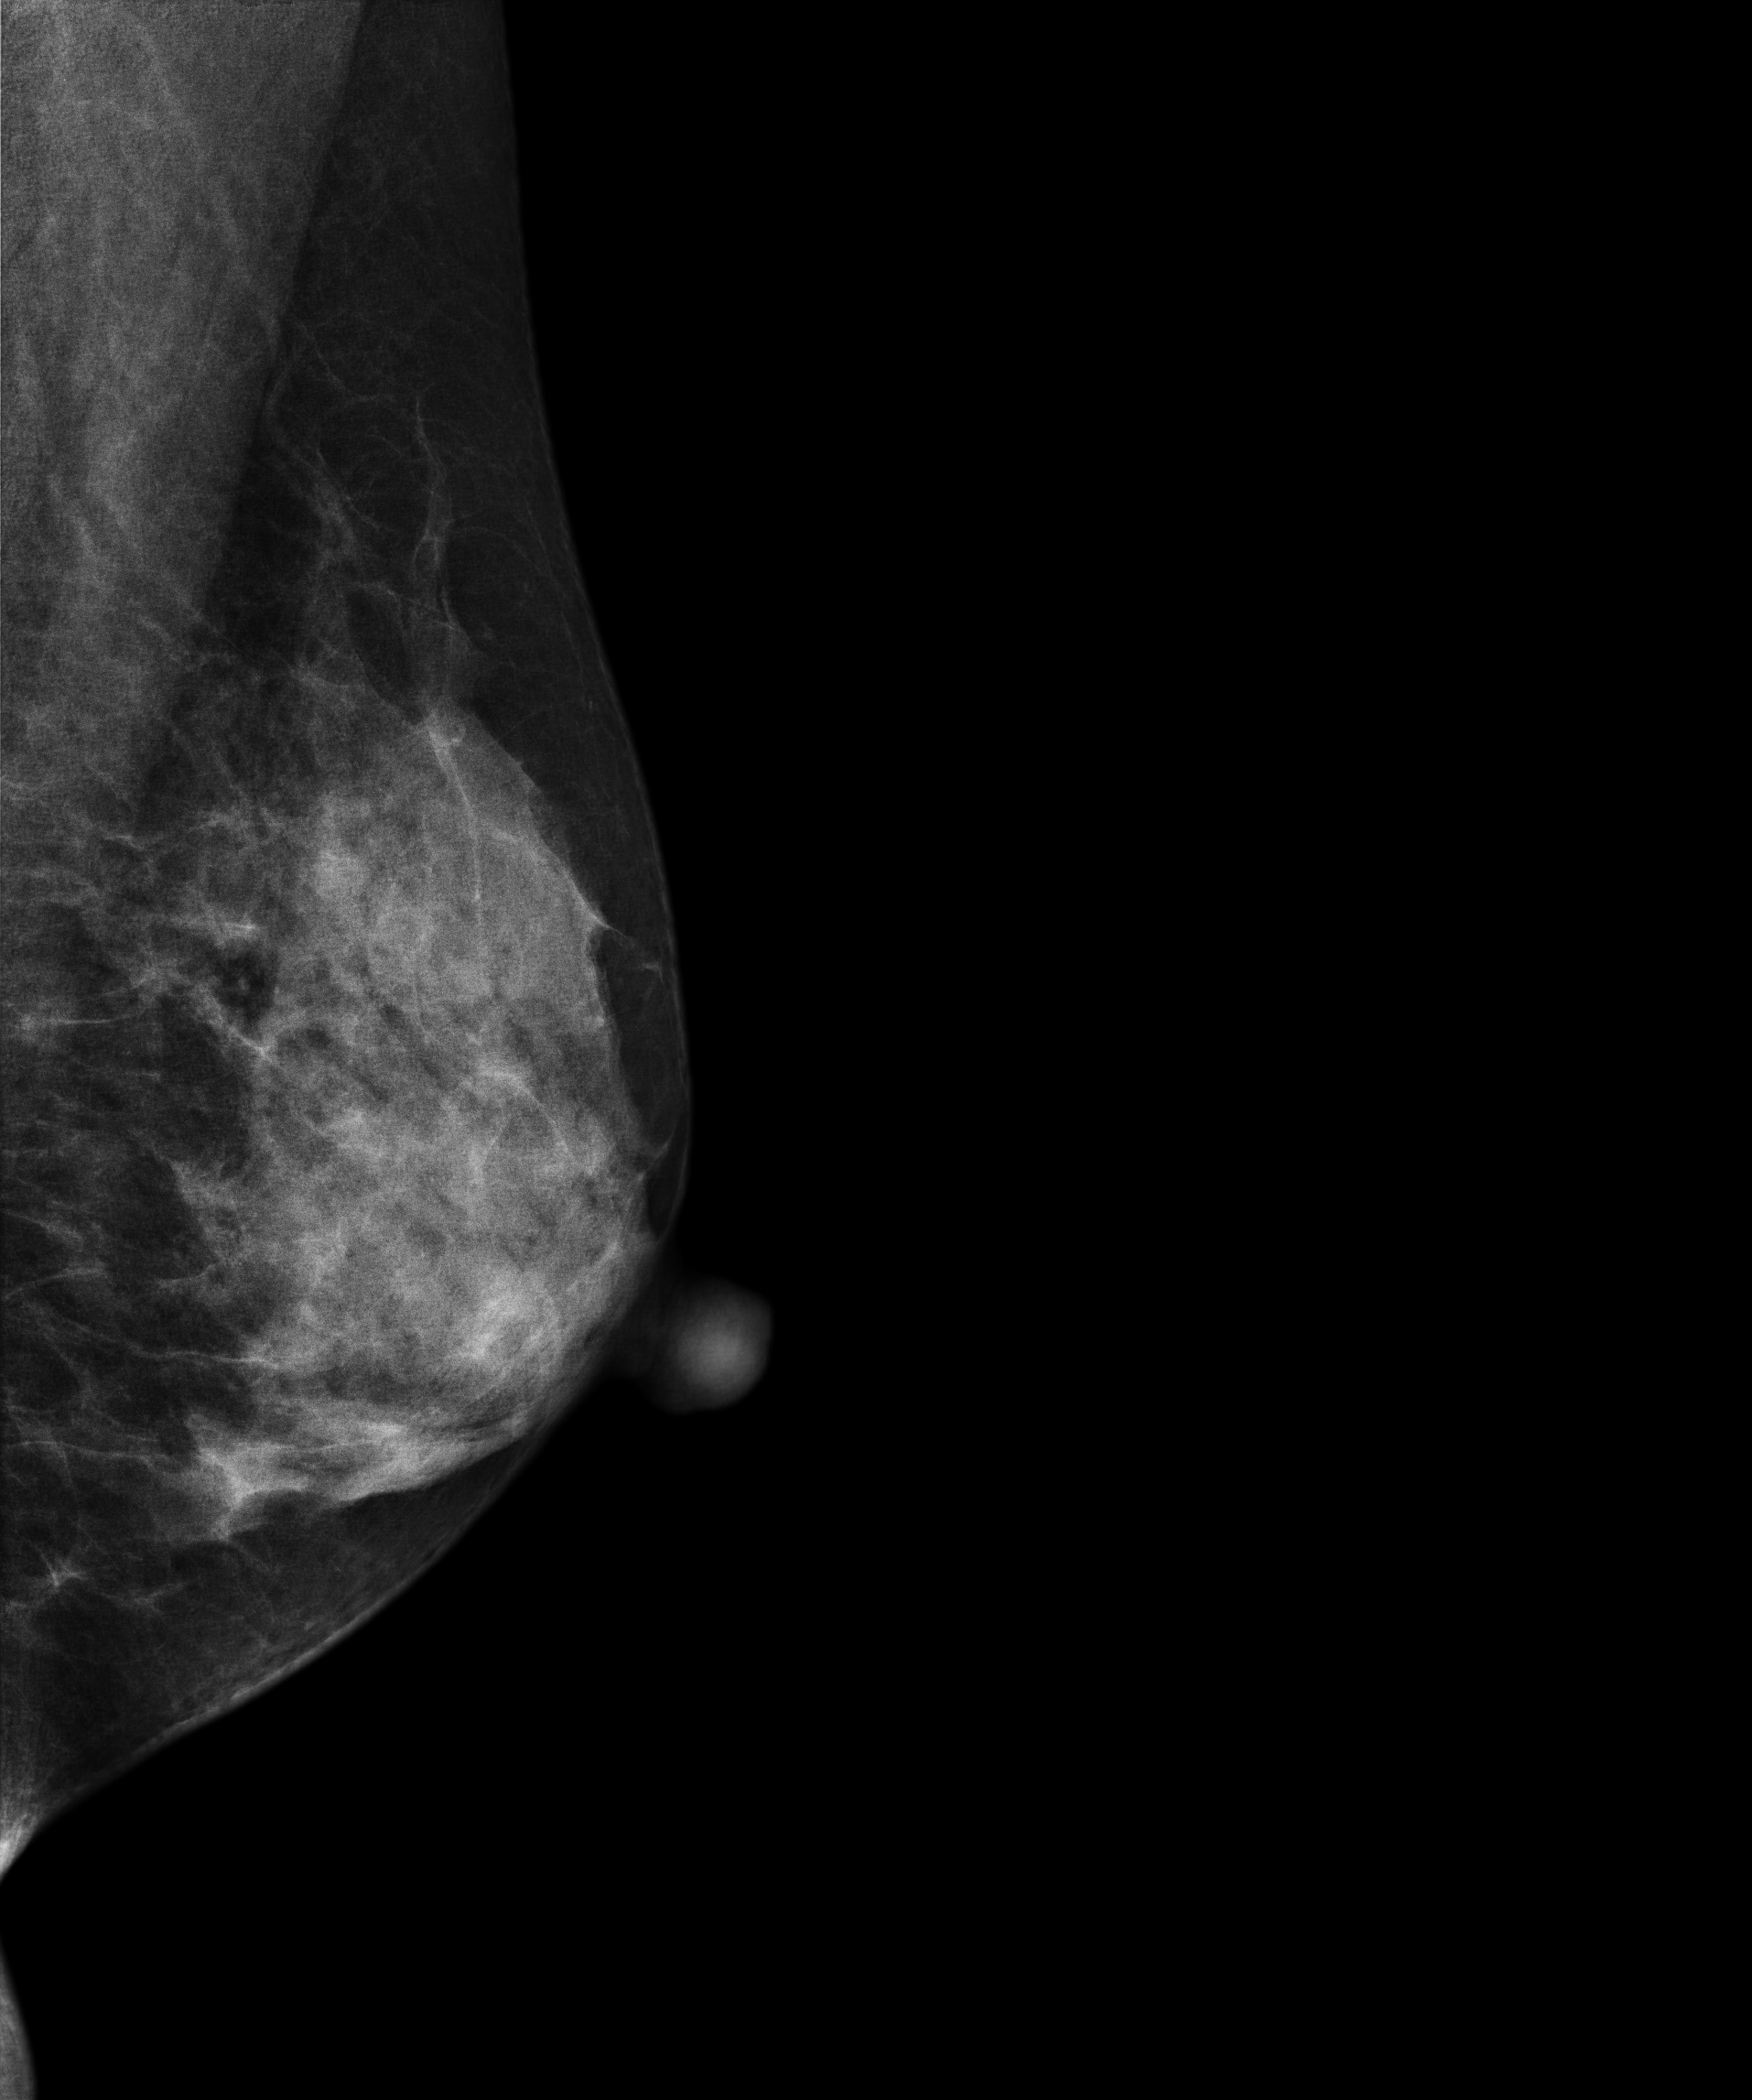
Mammogram, left breast, MLO view. Patient age 48.
Contralateral breast — no documented abnormality on this side.